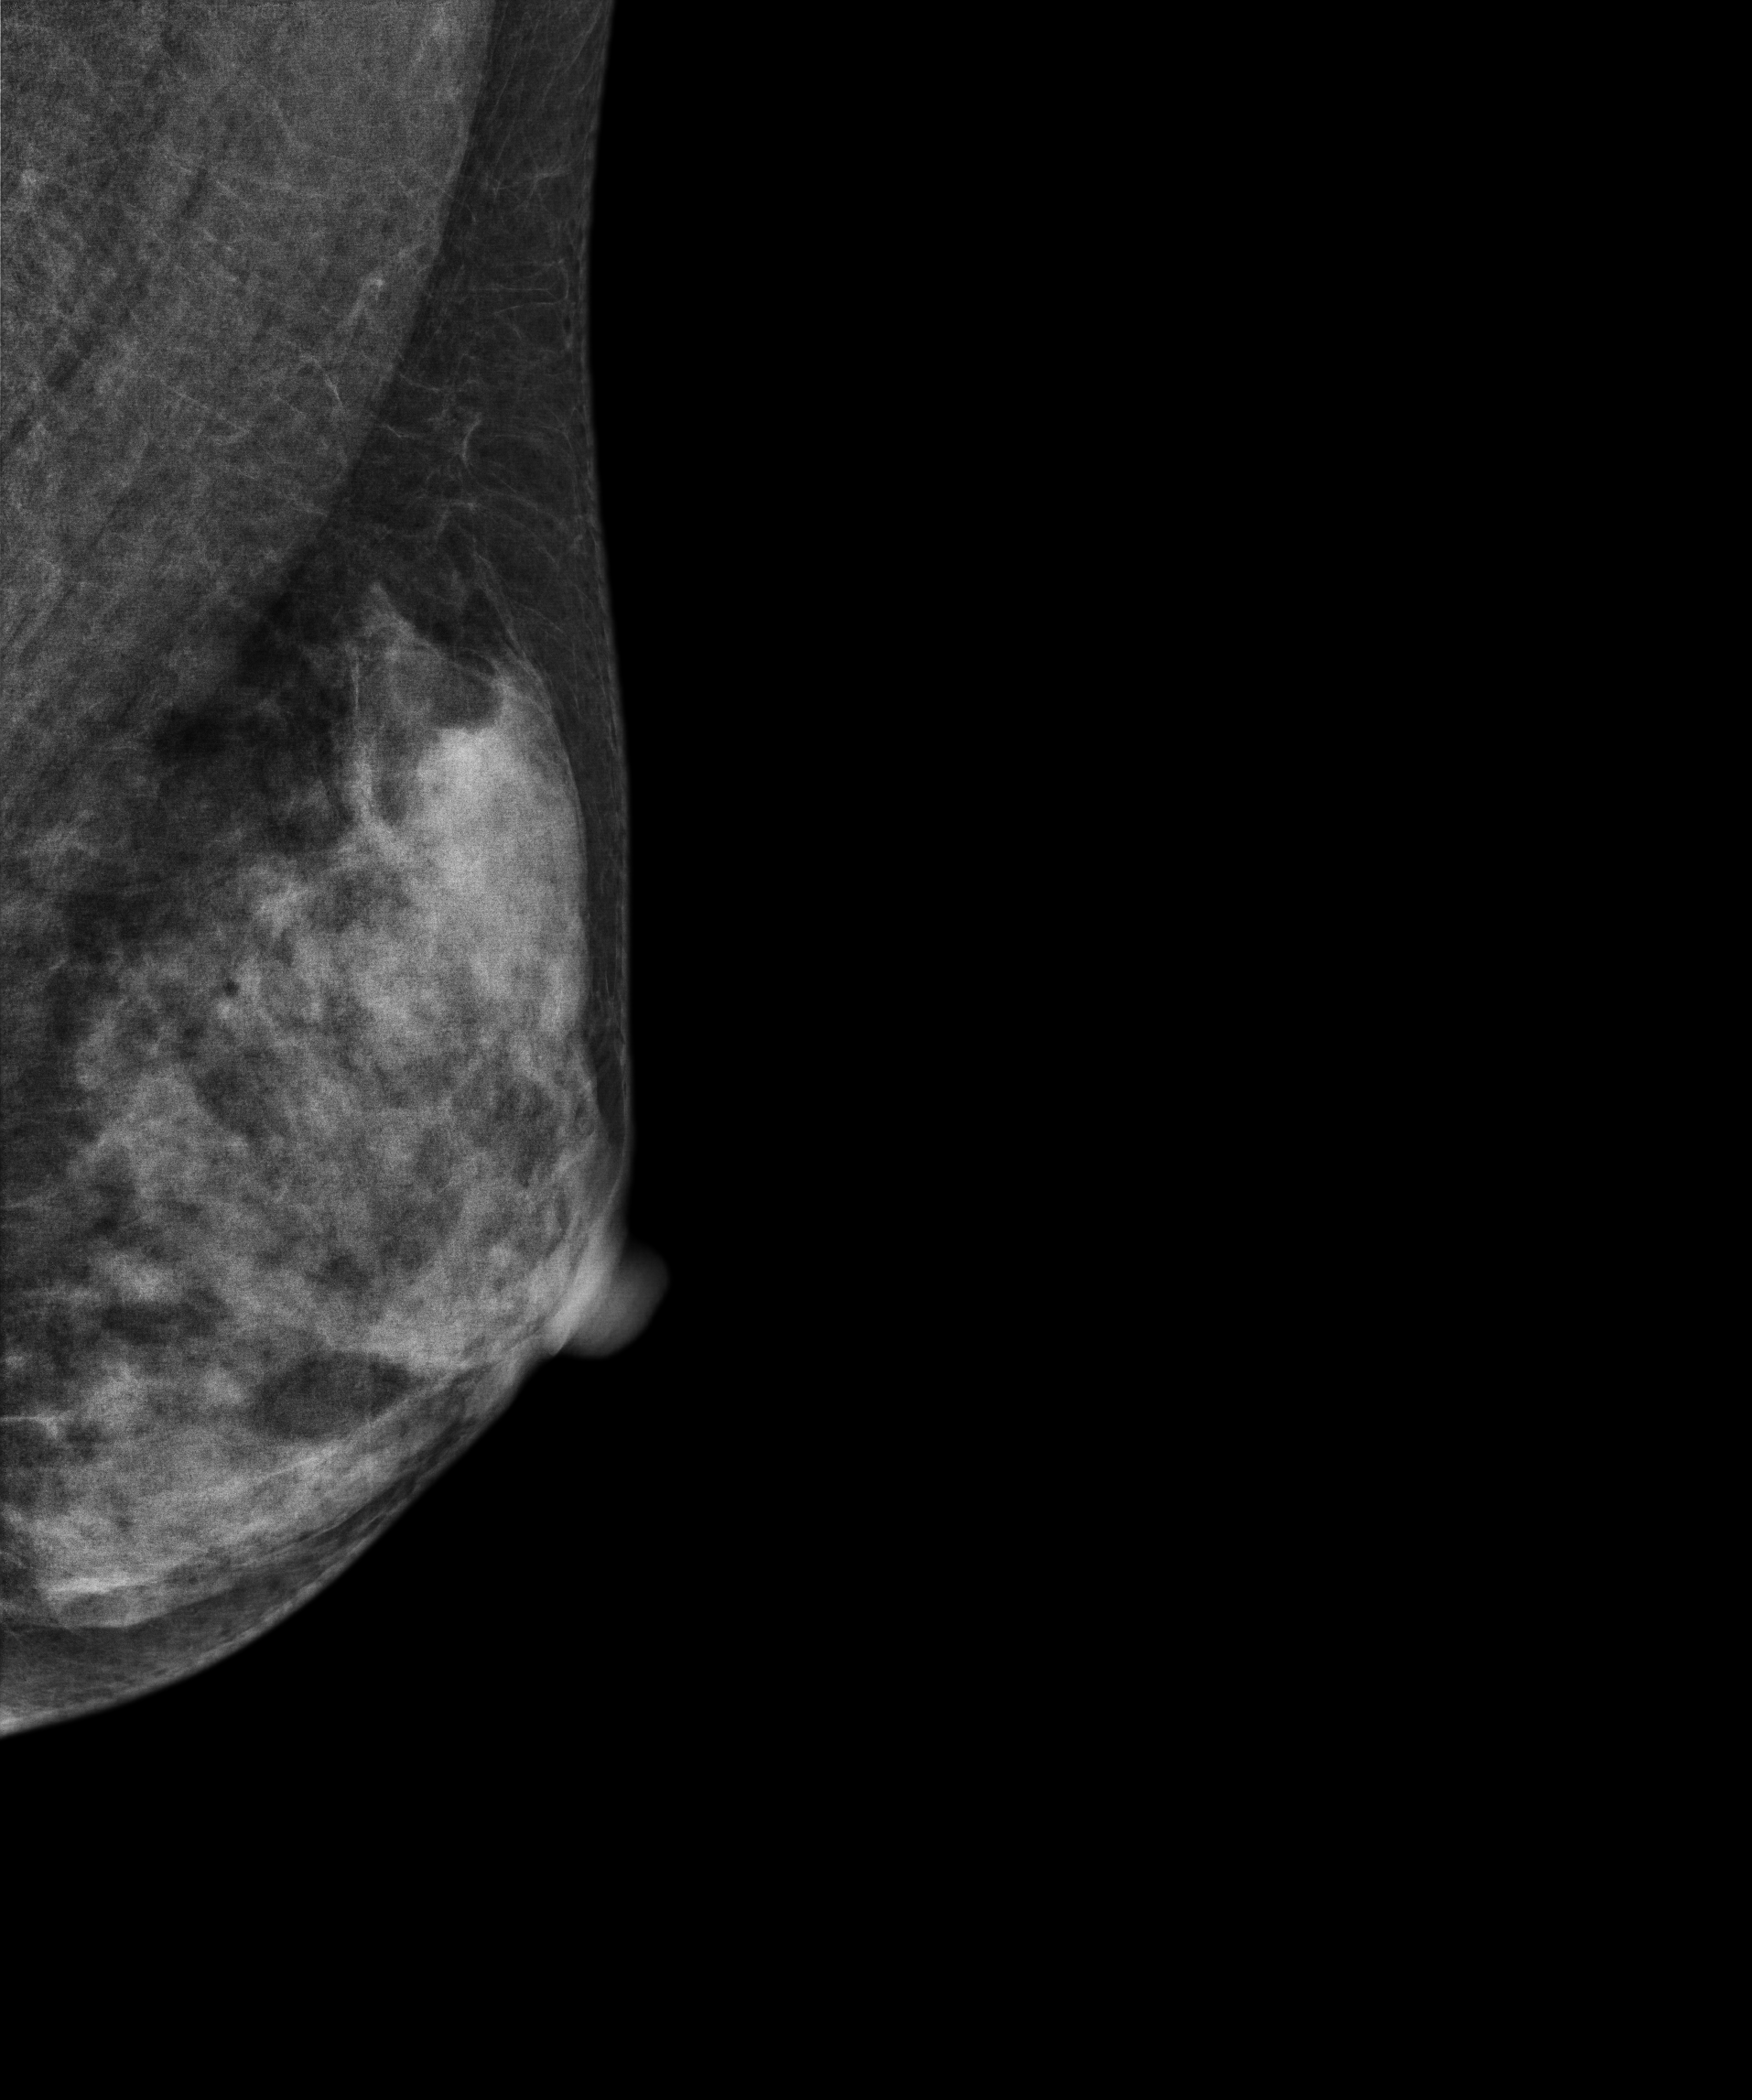
Mammogram, left breast, medio-lateral oblique view. 44 y/o patient.
Contralateral breast — no documented abnormality on this side.